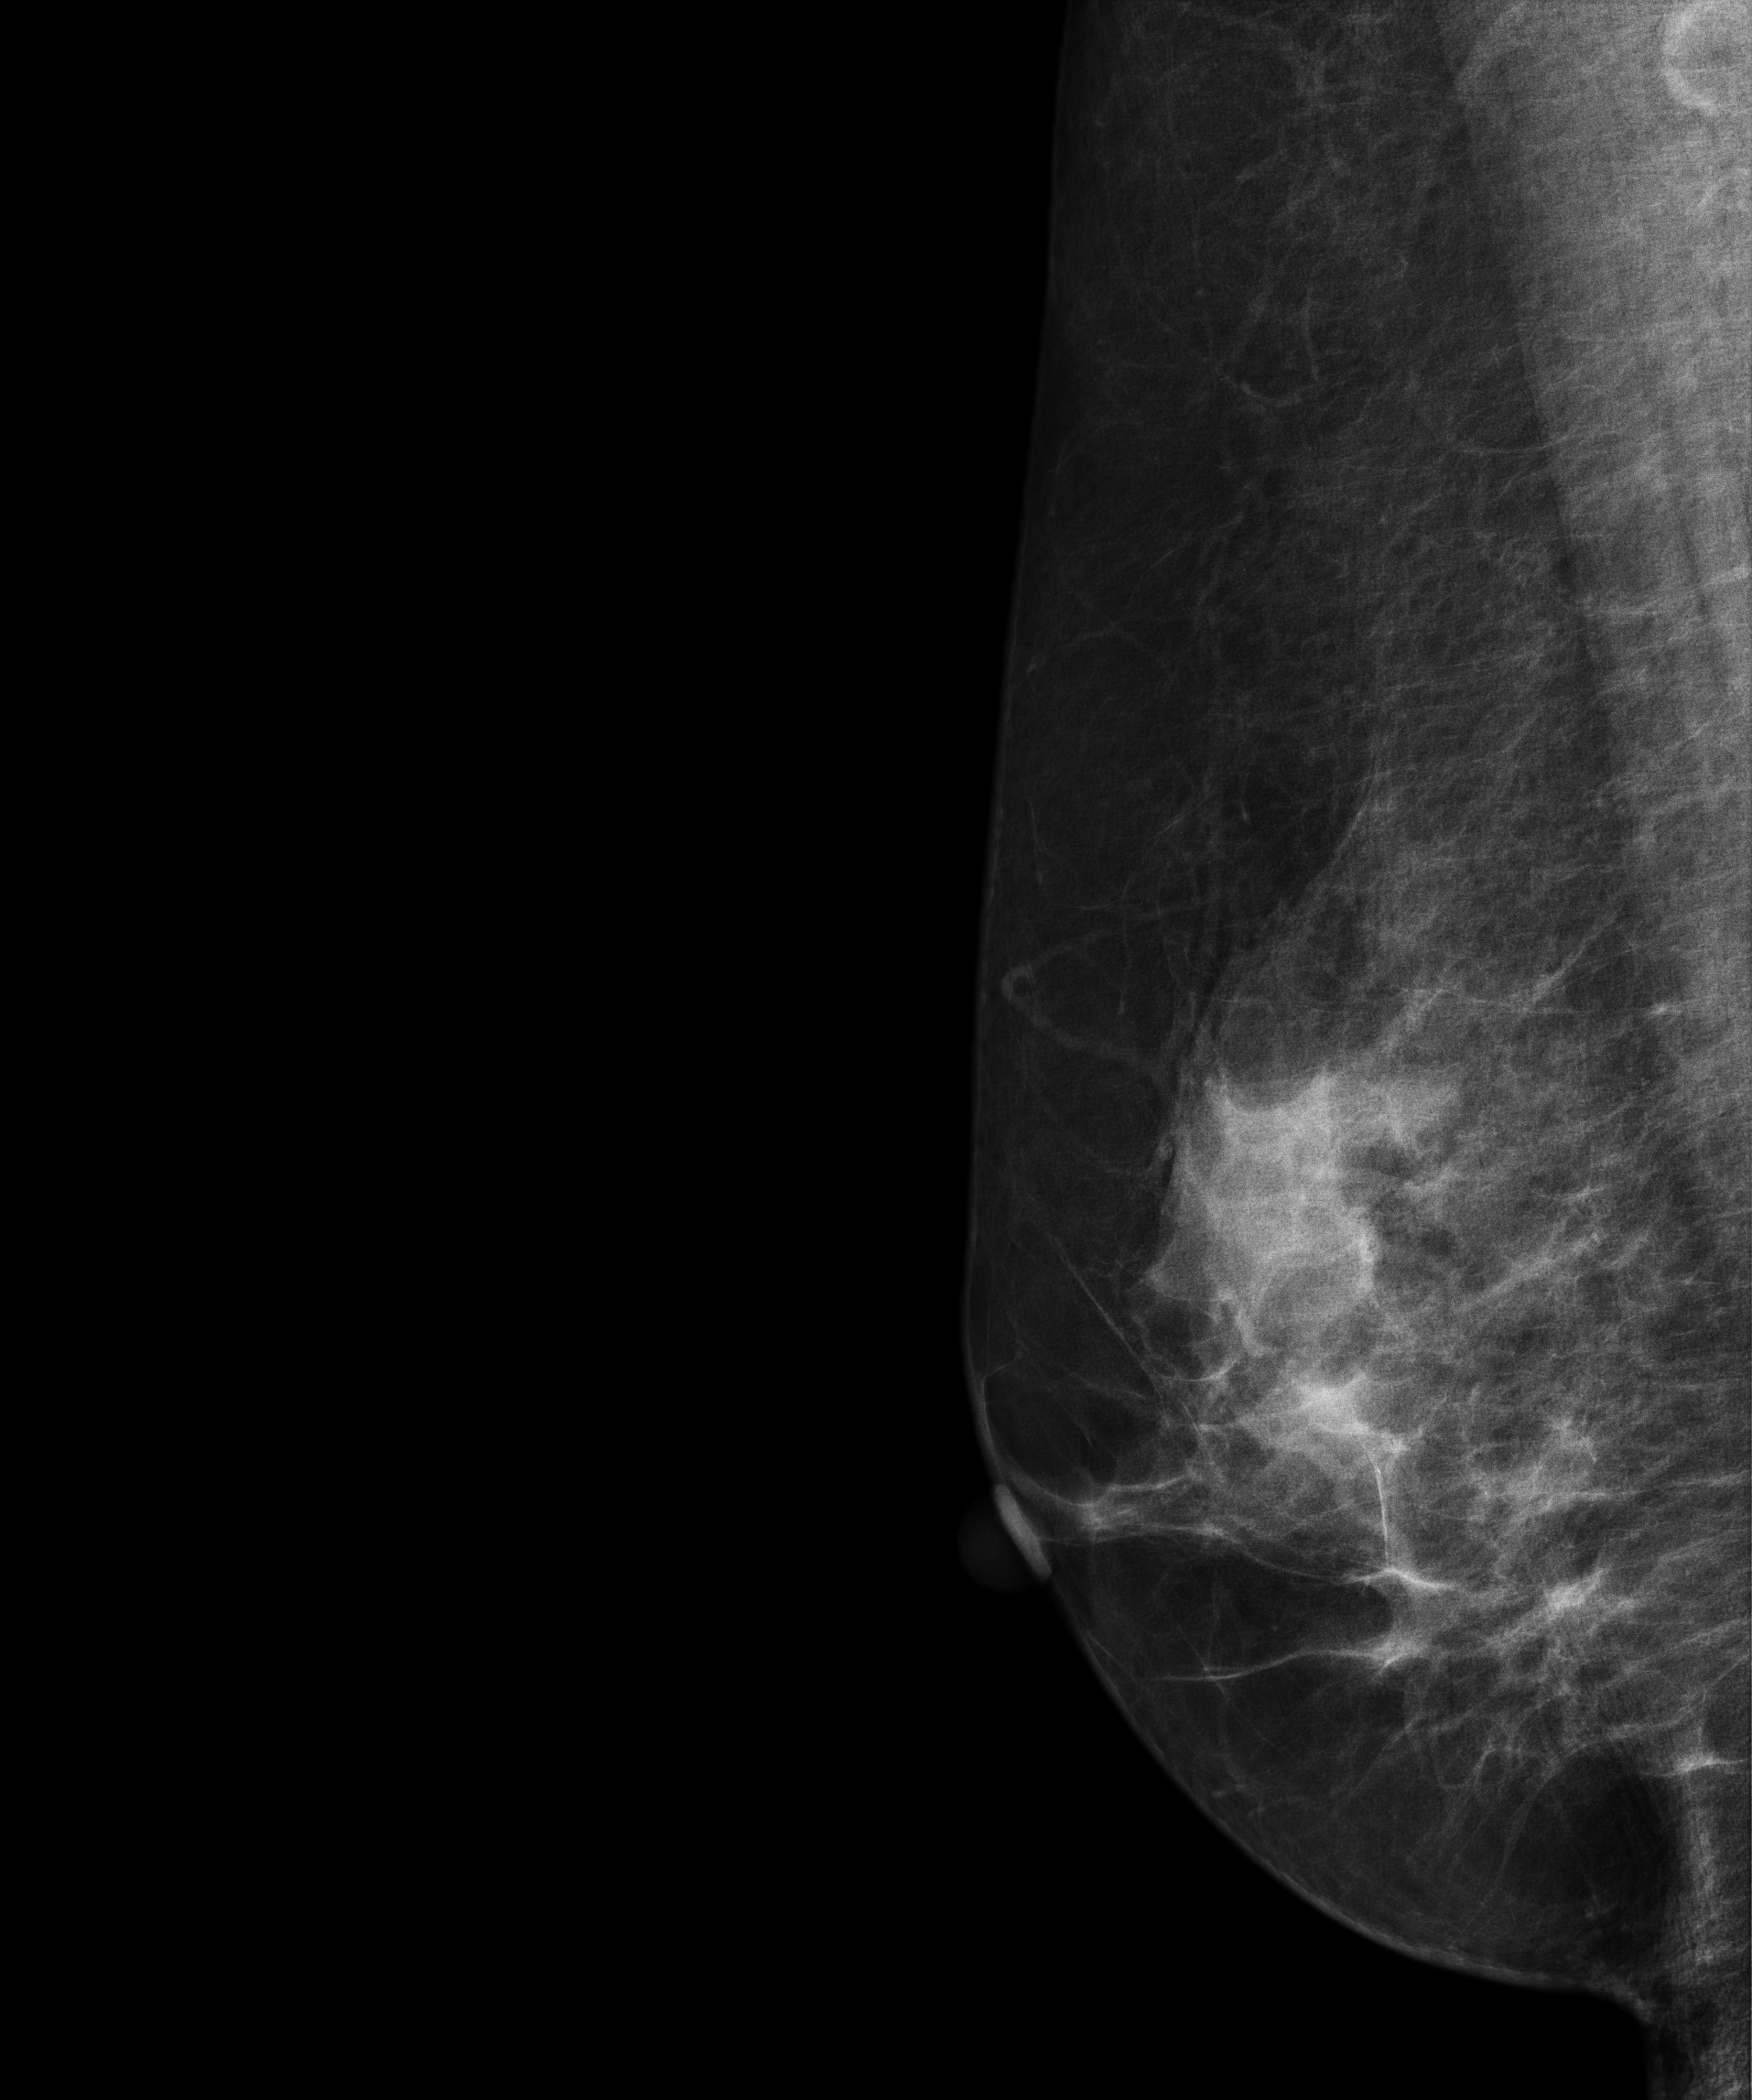
Mammogram, right breast, medio-lateral oblique view. 62 y/o patient.
Contralateral breast — no documented abnormality on this side.